Digital mammography. Left breast, MLO projection. Patient age 55.
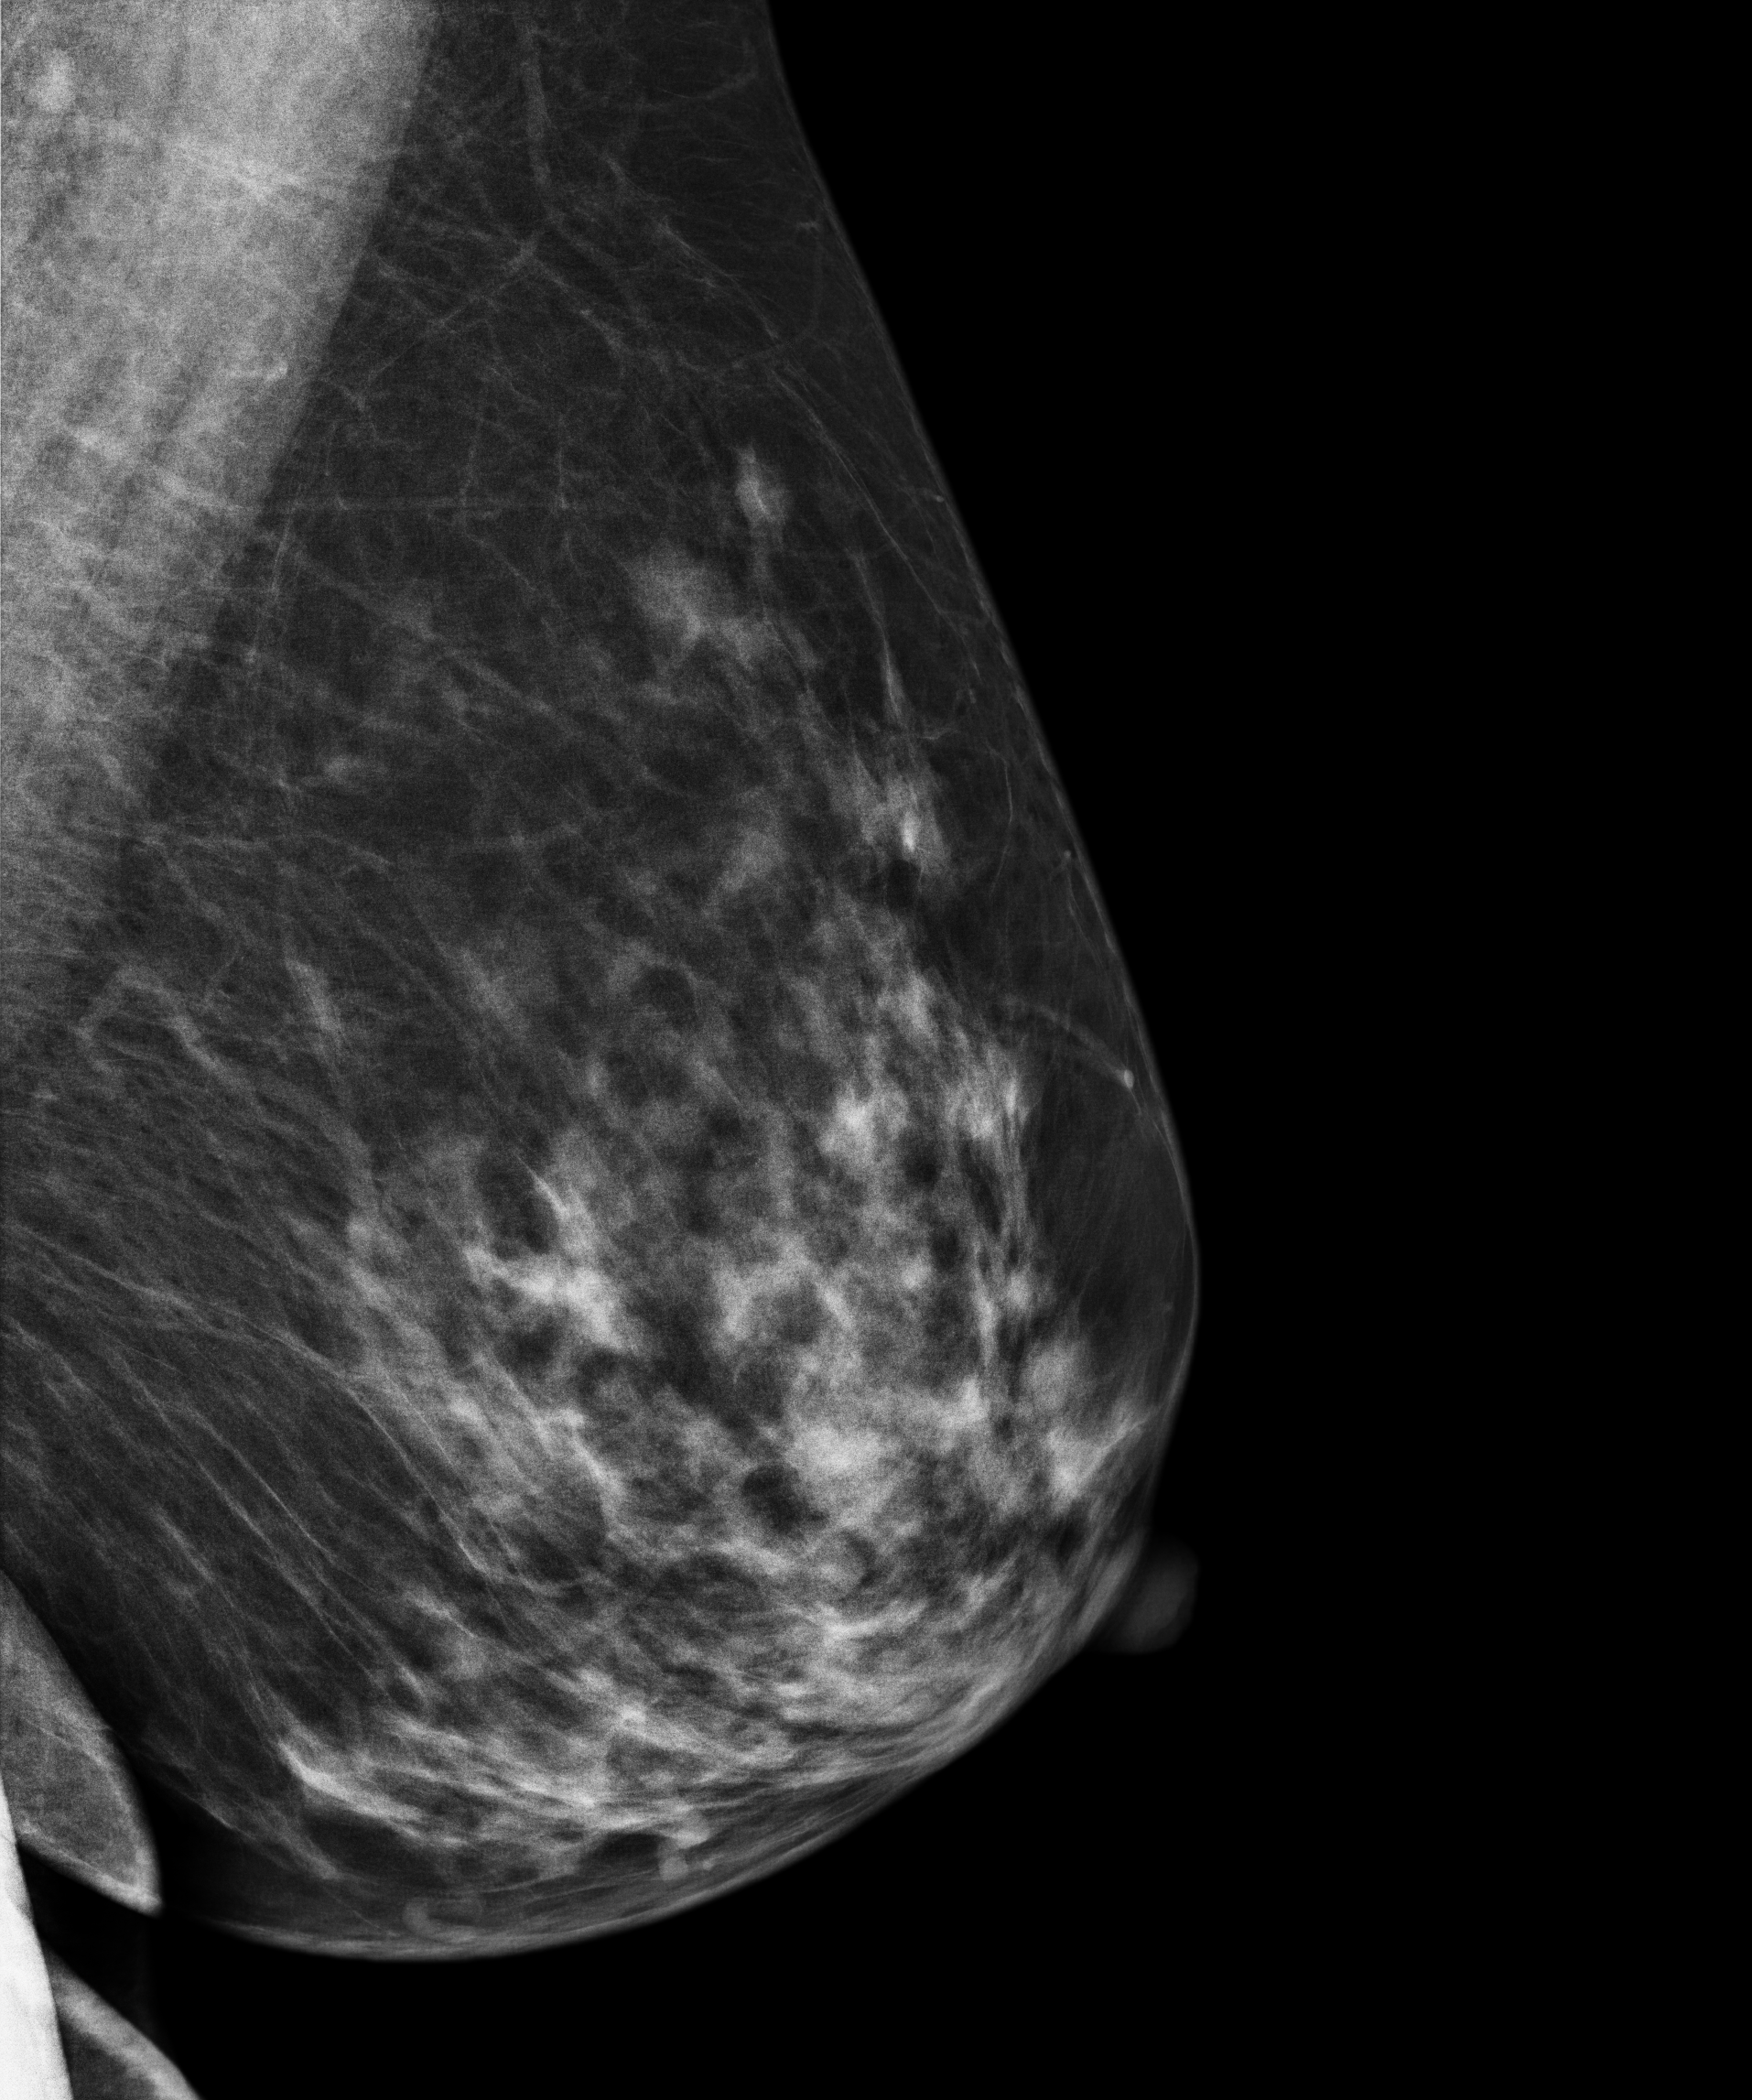
Contralateral breast — no documented abnormality on this side.